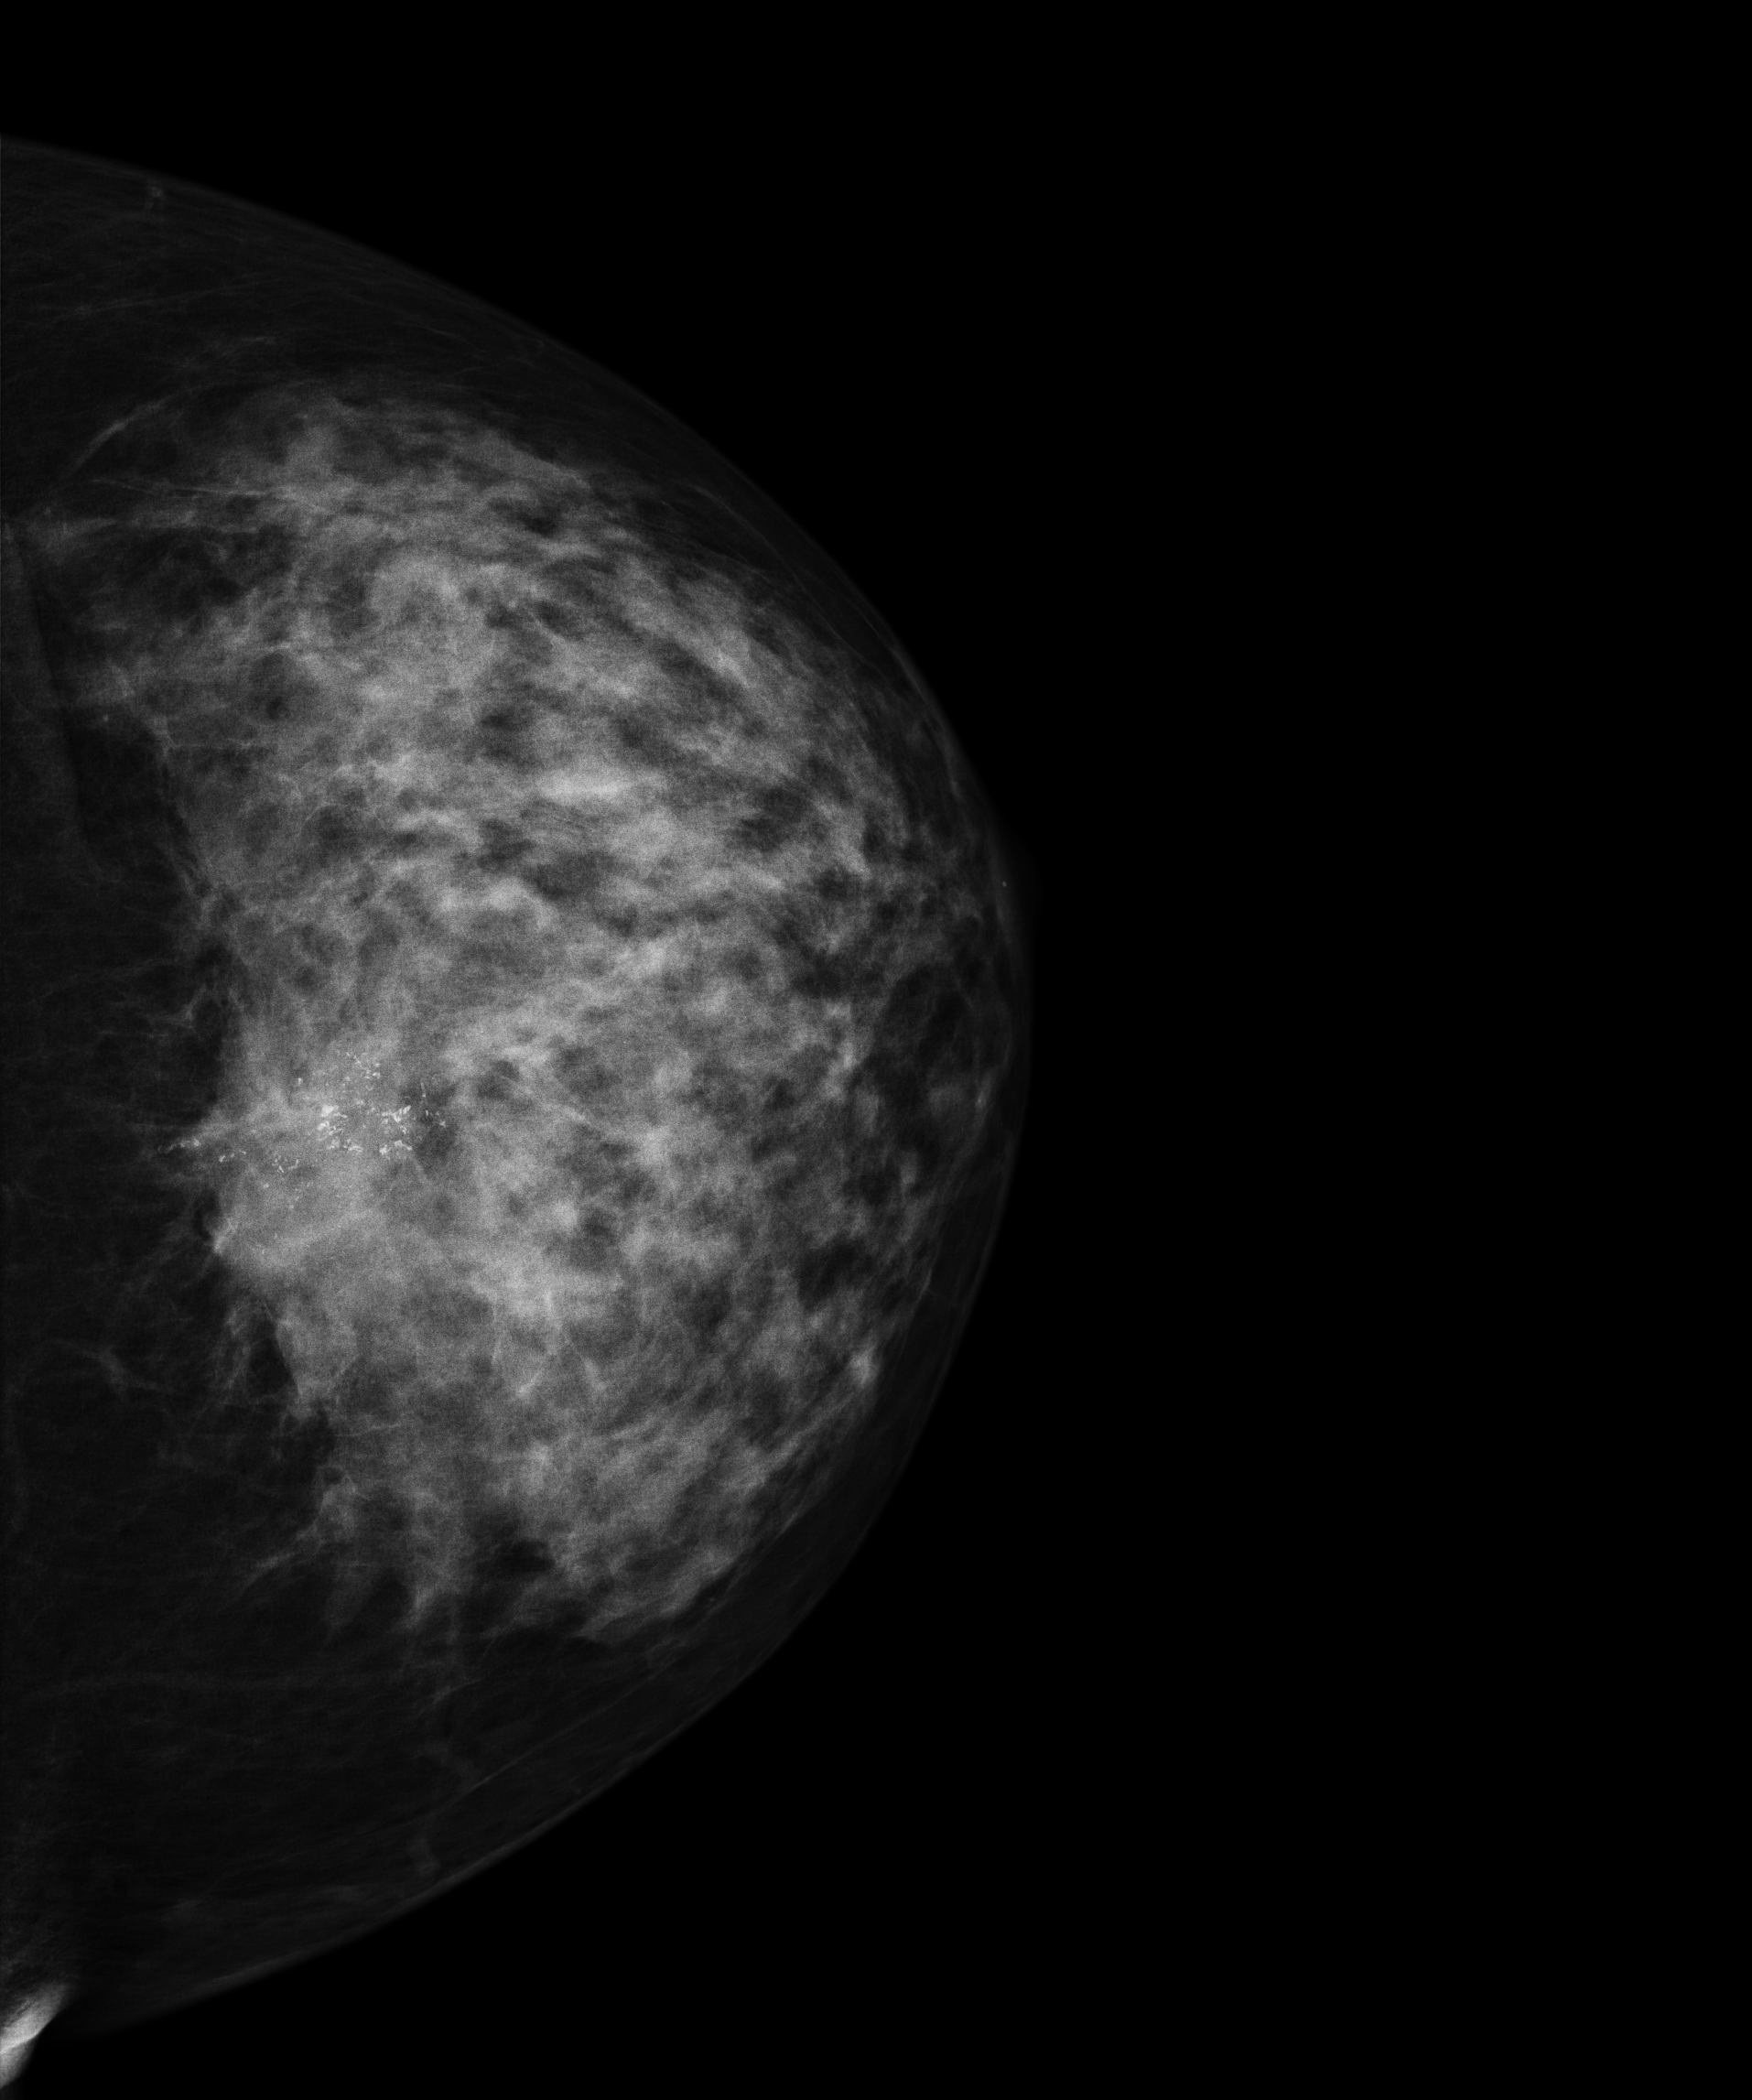
Left-breast mammogram, CC. 56-year-old patient.
This breast has a mass and calcifications, biopsy-proven malignant. Molecular subtype: HER2-enriched.